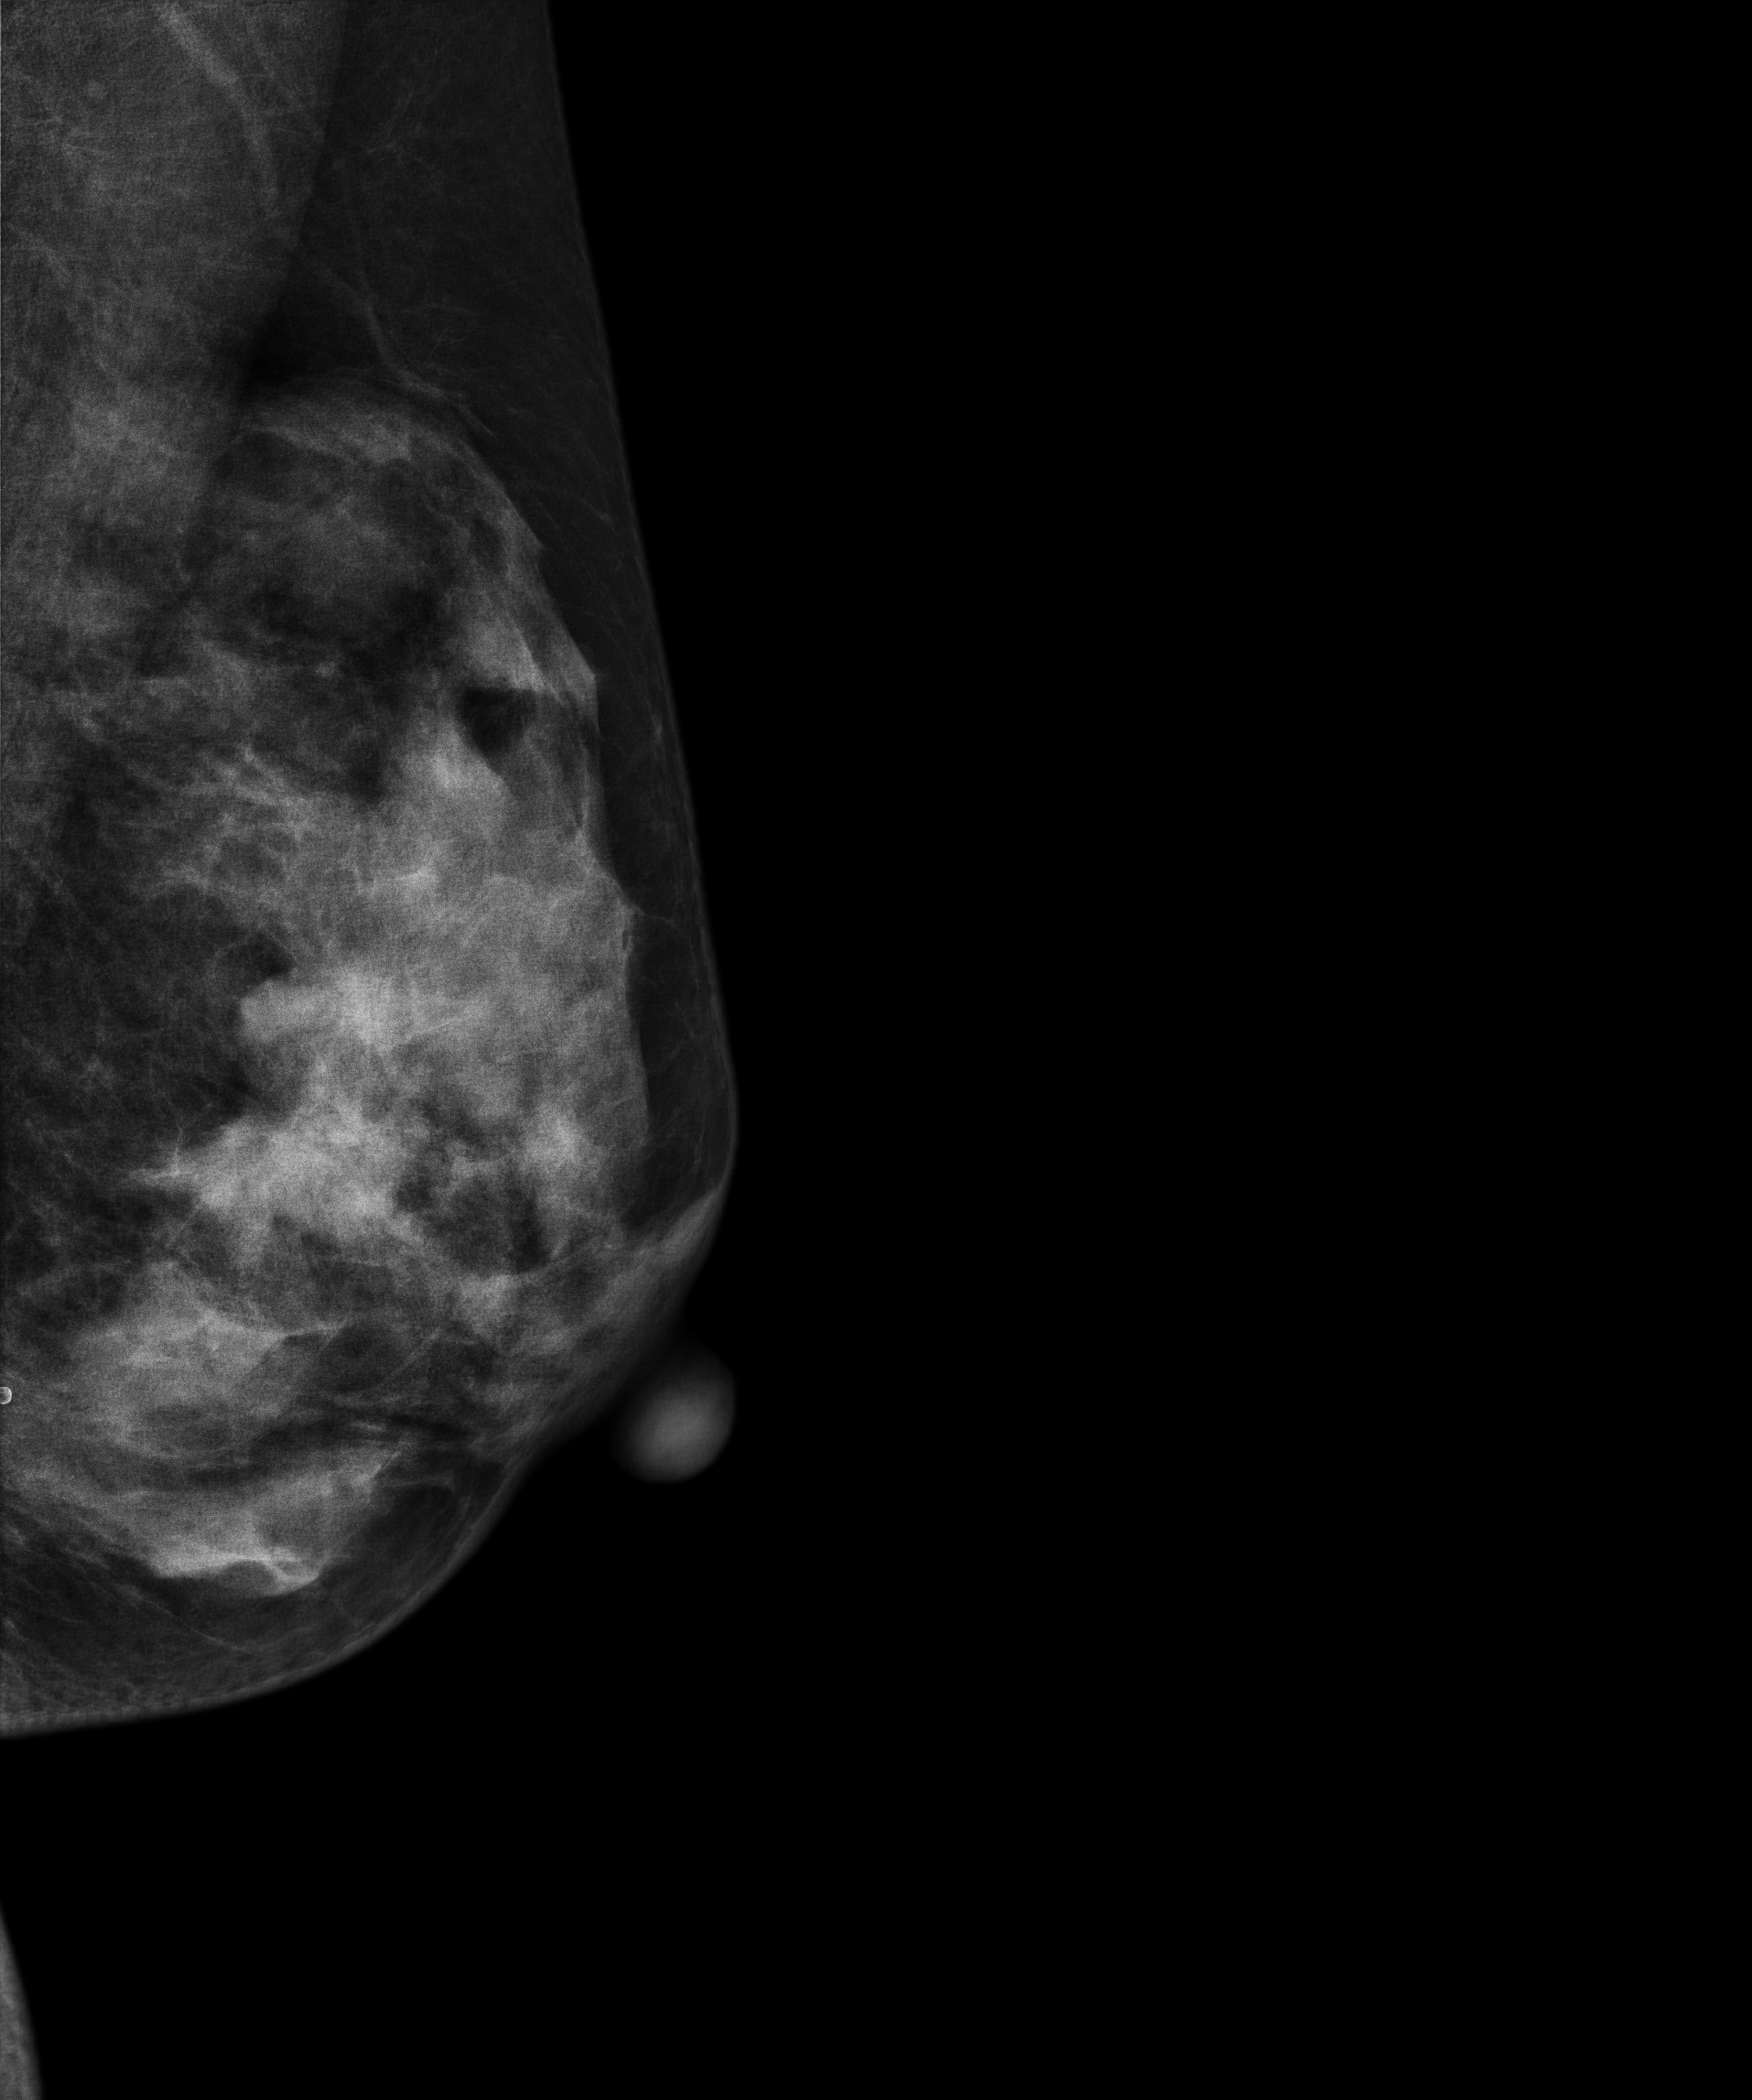
Digital mammography. Left breast, medio-lateral oblique projection. Patient age 38.
This breast has a mass, histologically confirmed malignant. Molecular subtype: luminal B.